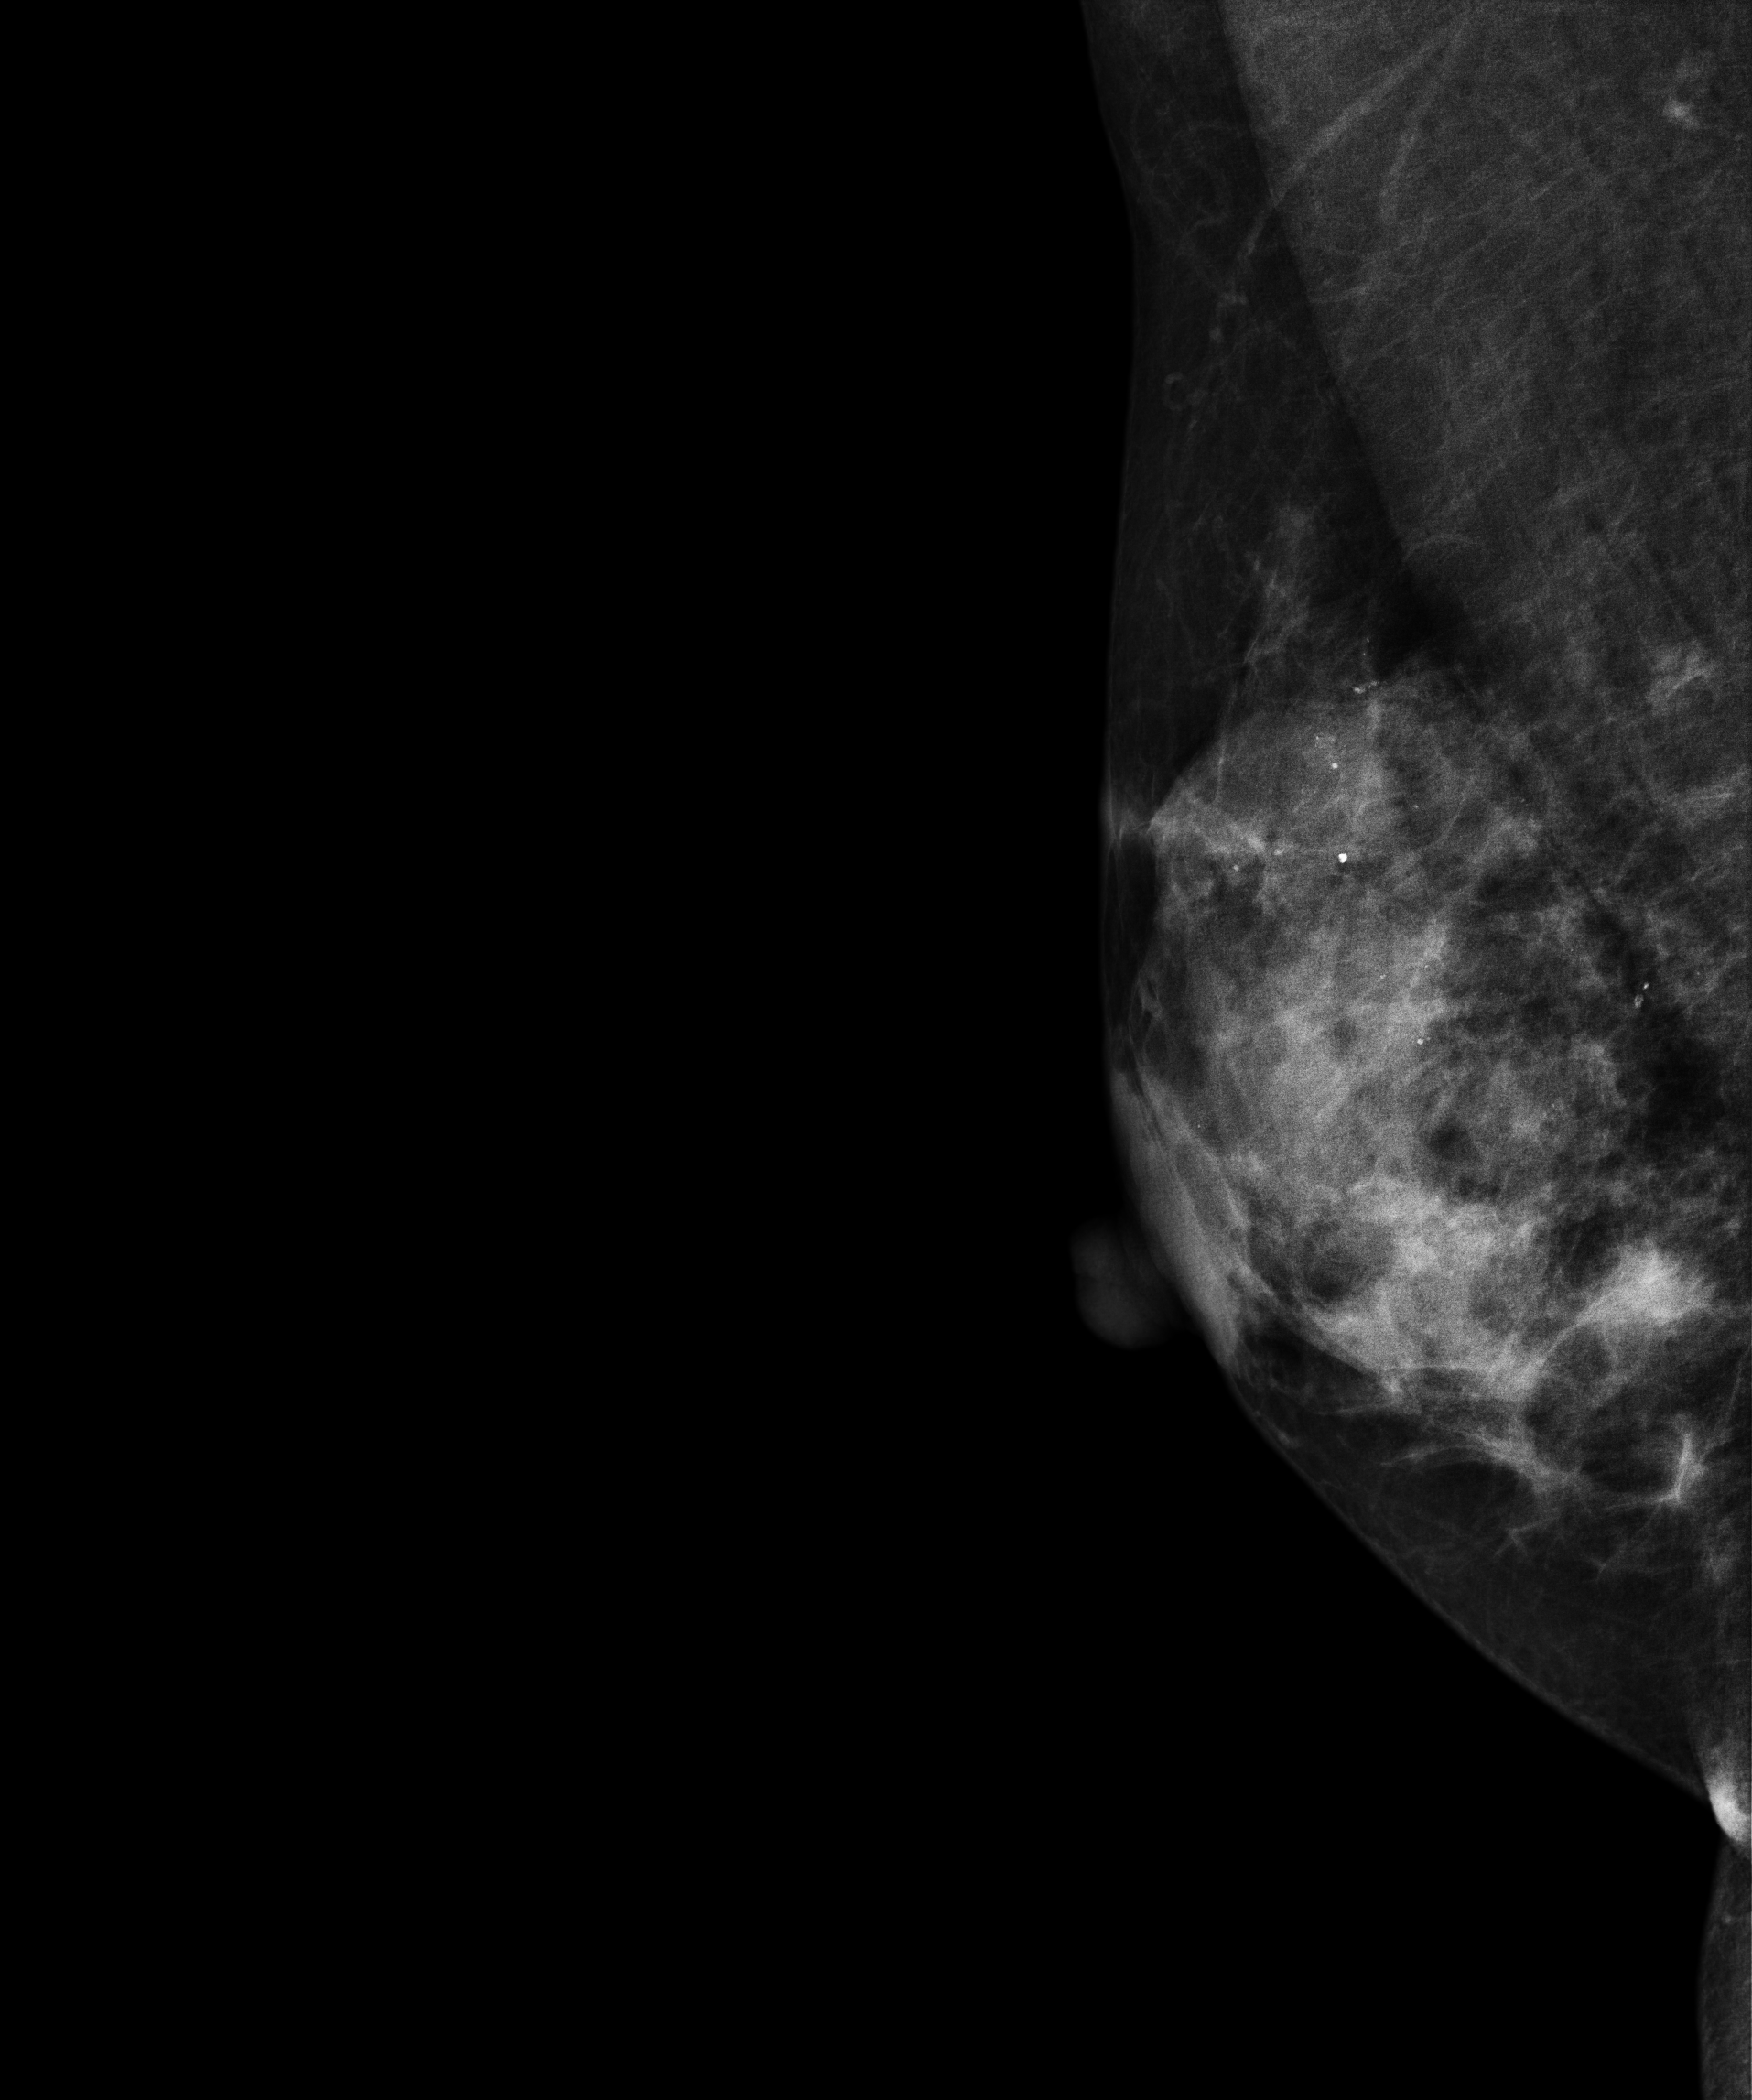
Right-breast mammogram, medio-lateral oblique. 43-year-old patient.
This breast has a mass and calcifications, biopsy-confirmed benign.